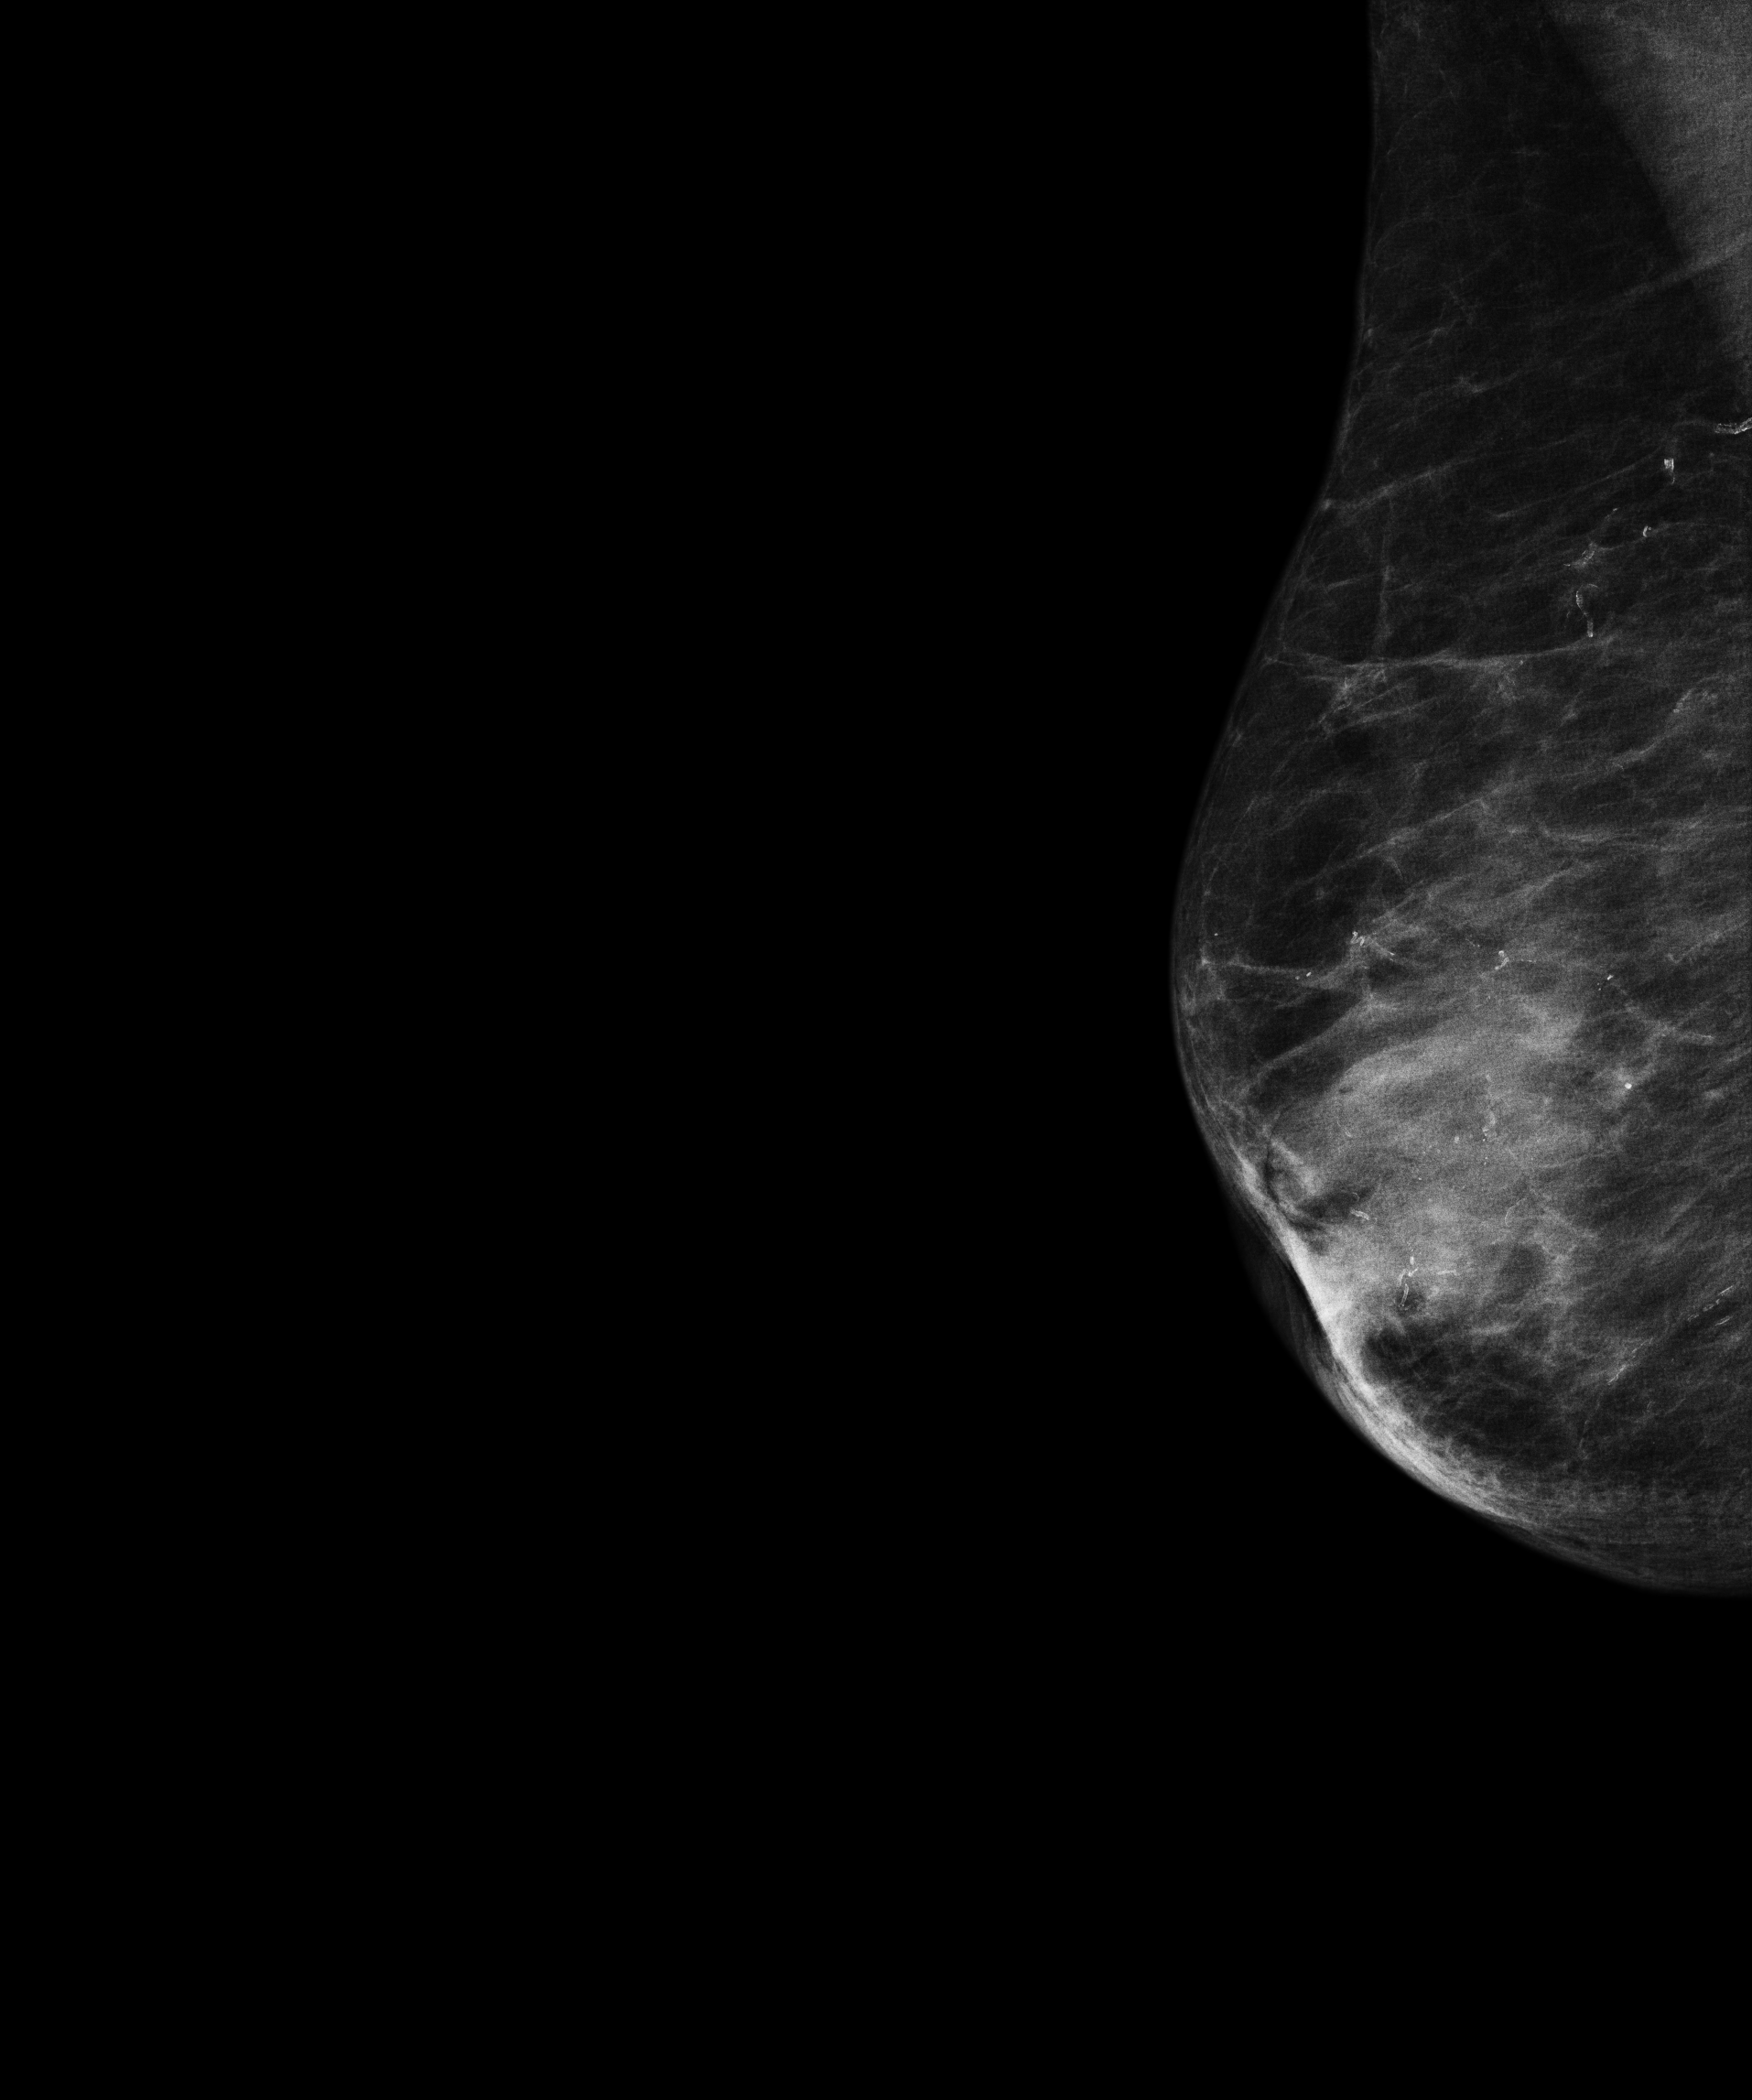
Mammogram — right medio-lateral oblique. 87 y/o patient.
This breast has a mass and calcifications, biopsy-proven malignant. Molecular subtype: HER2-enriched.